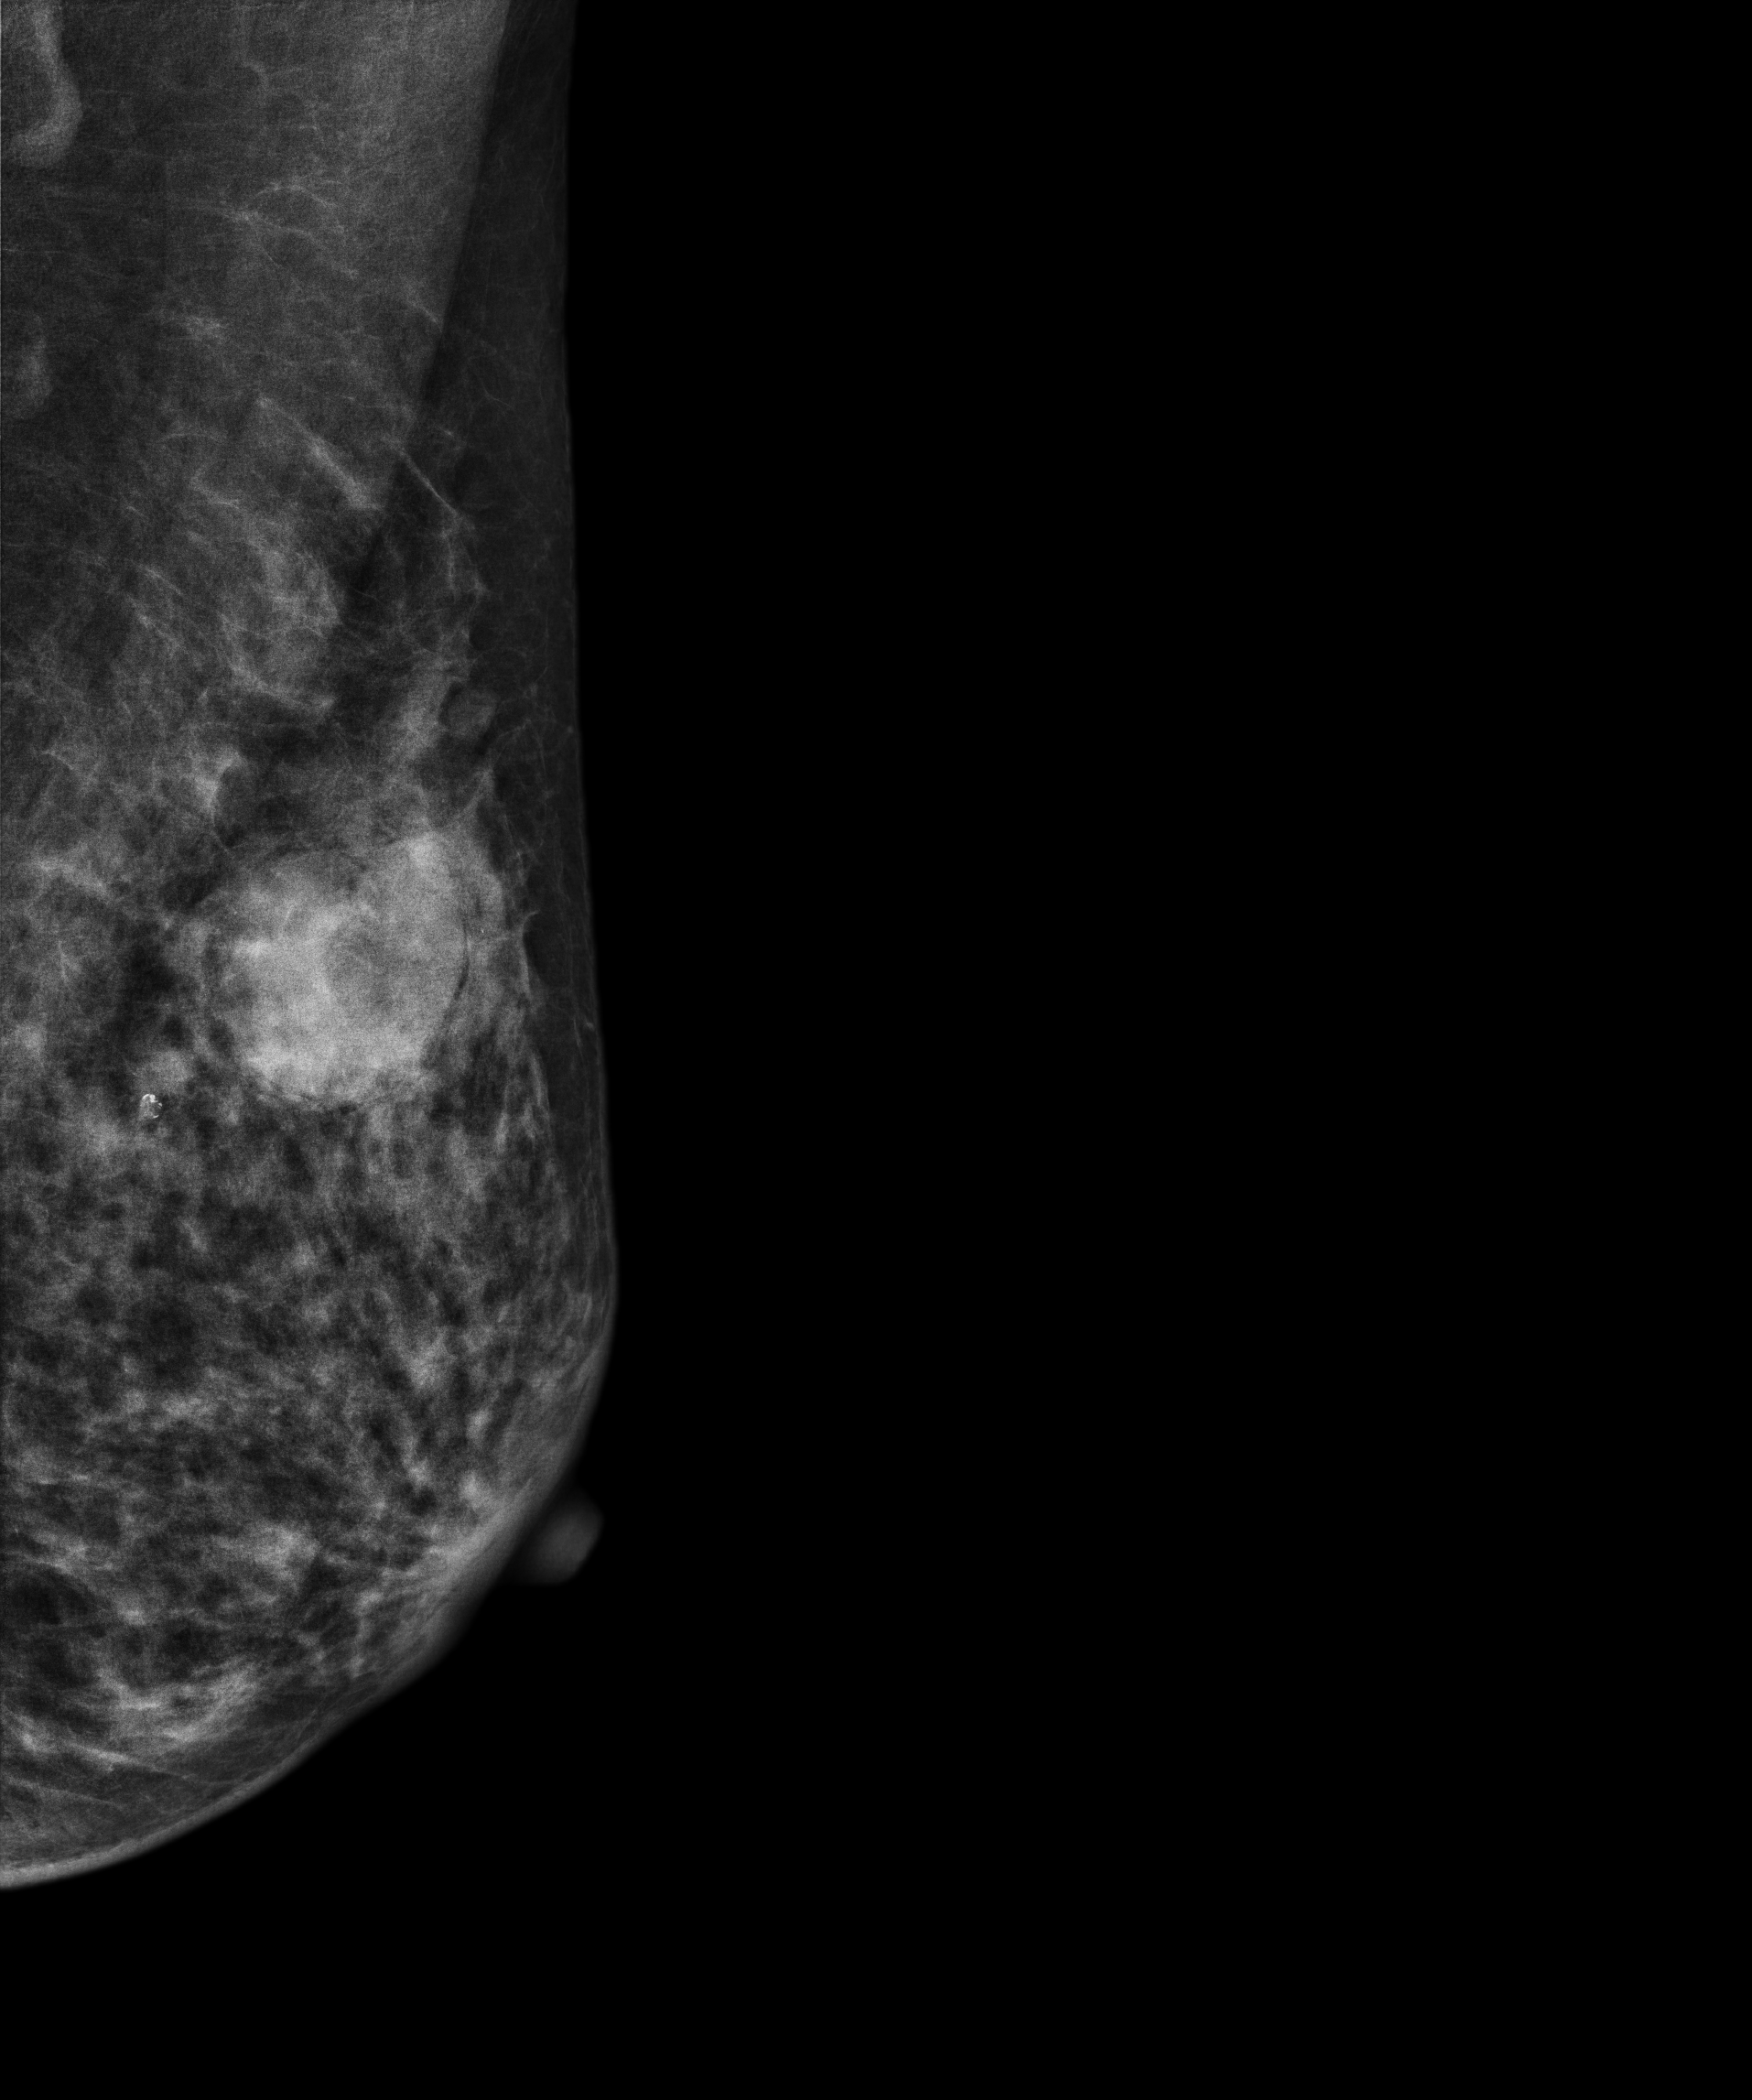
Mammogram, left breast, MLO view. Patient age 48.
This breast has a mass, biopsy-confirmed benign.